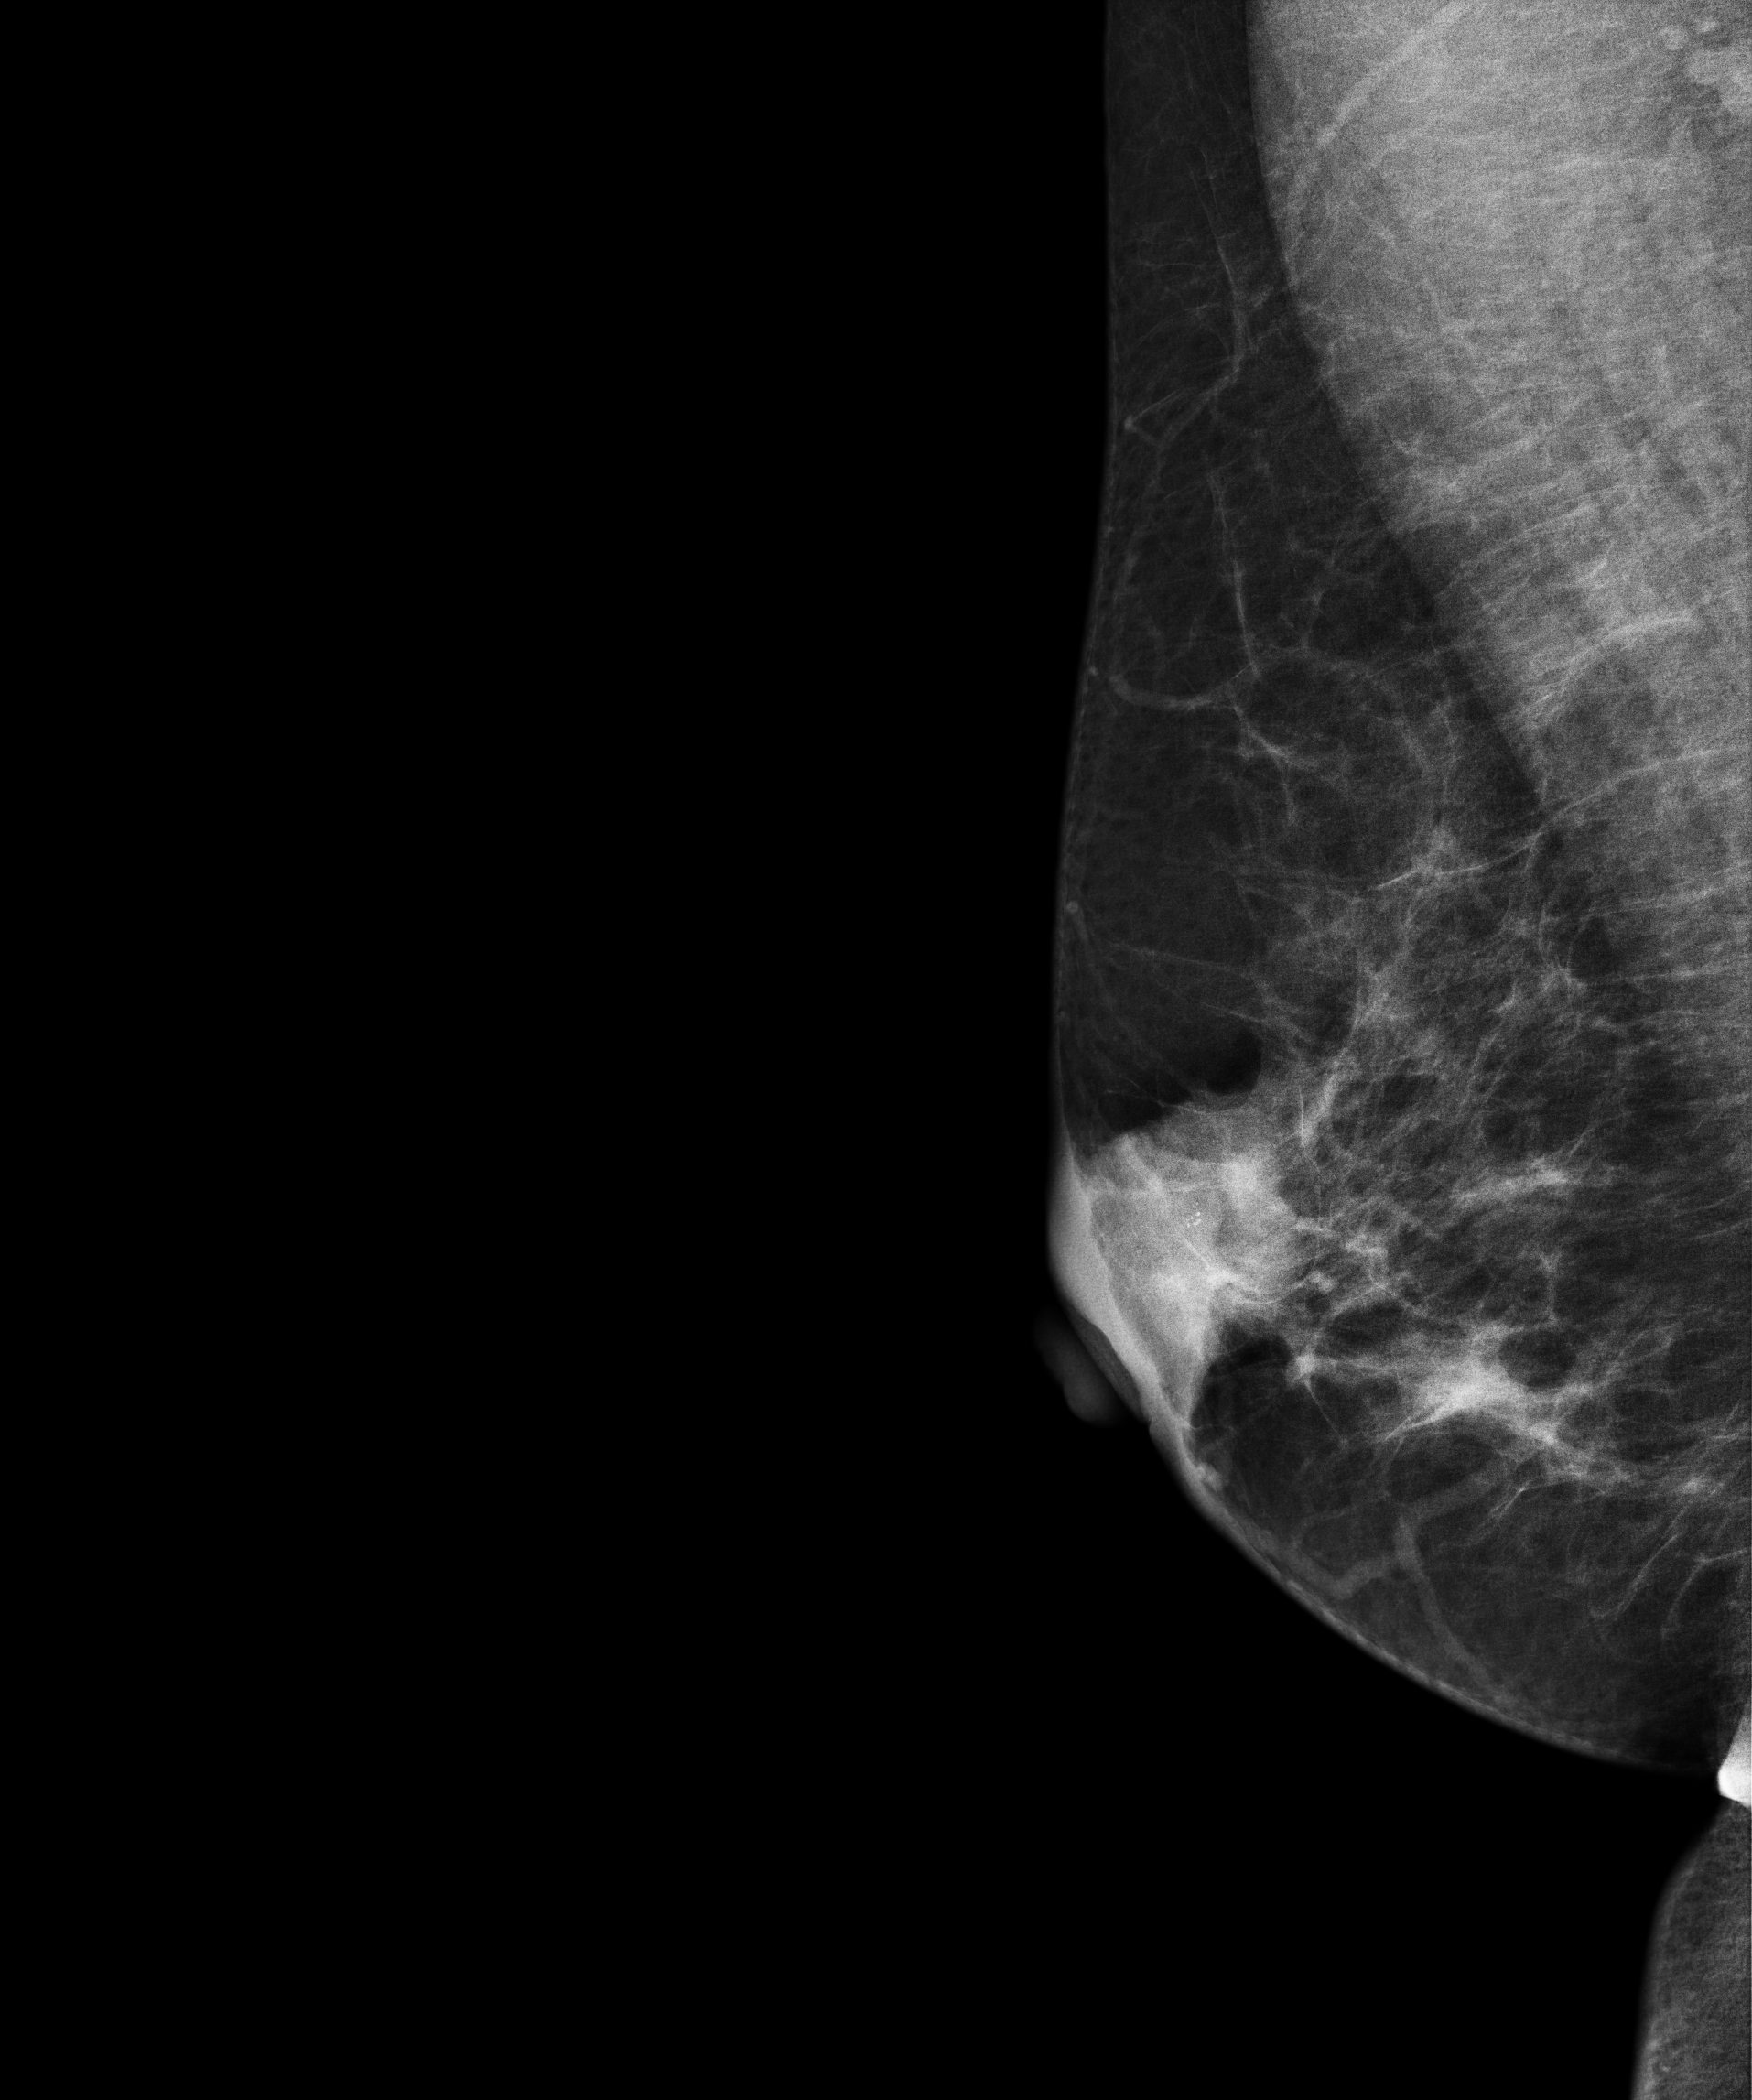
Medio-lateral oblique mammogram of the right breast. 51 y/o patient.
This breast has a mass and calcifications, histologically confirmed malignant. Molecular subtype: luminal B.